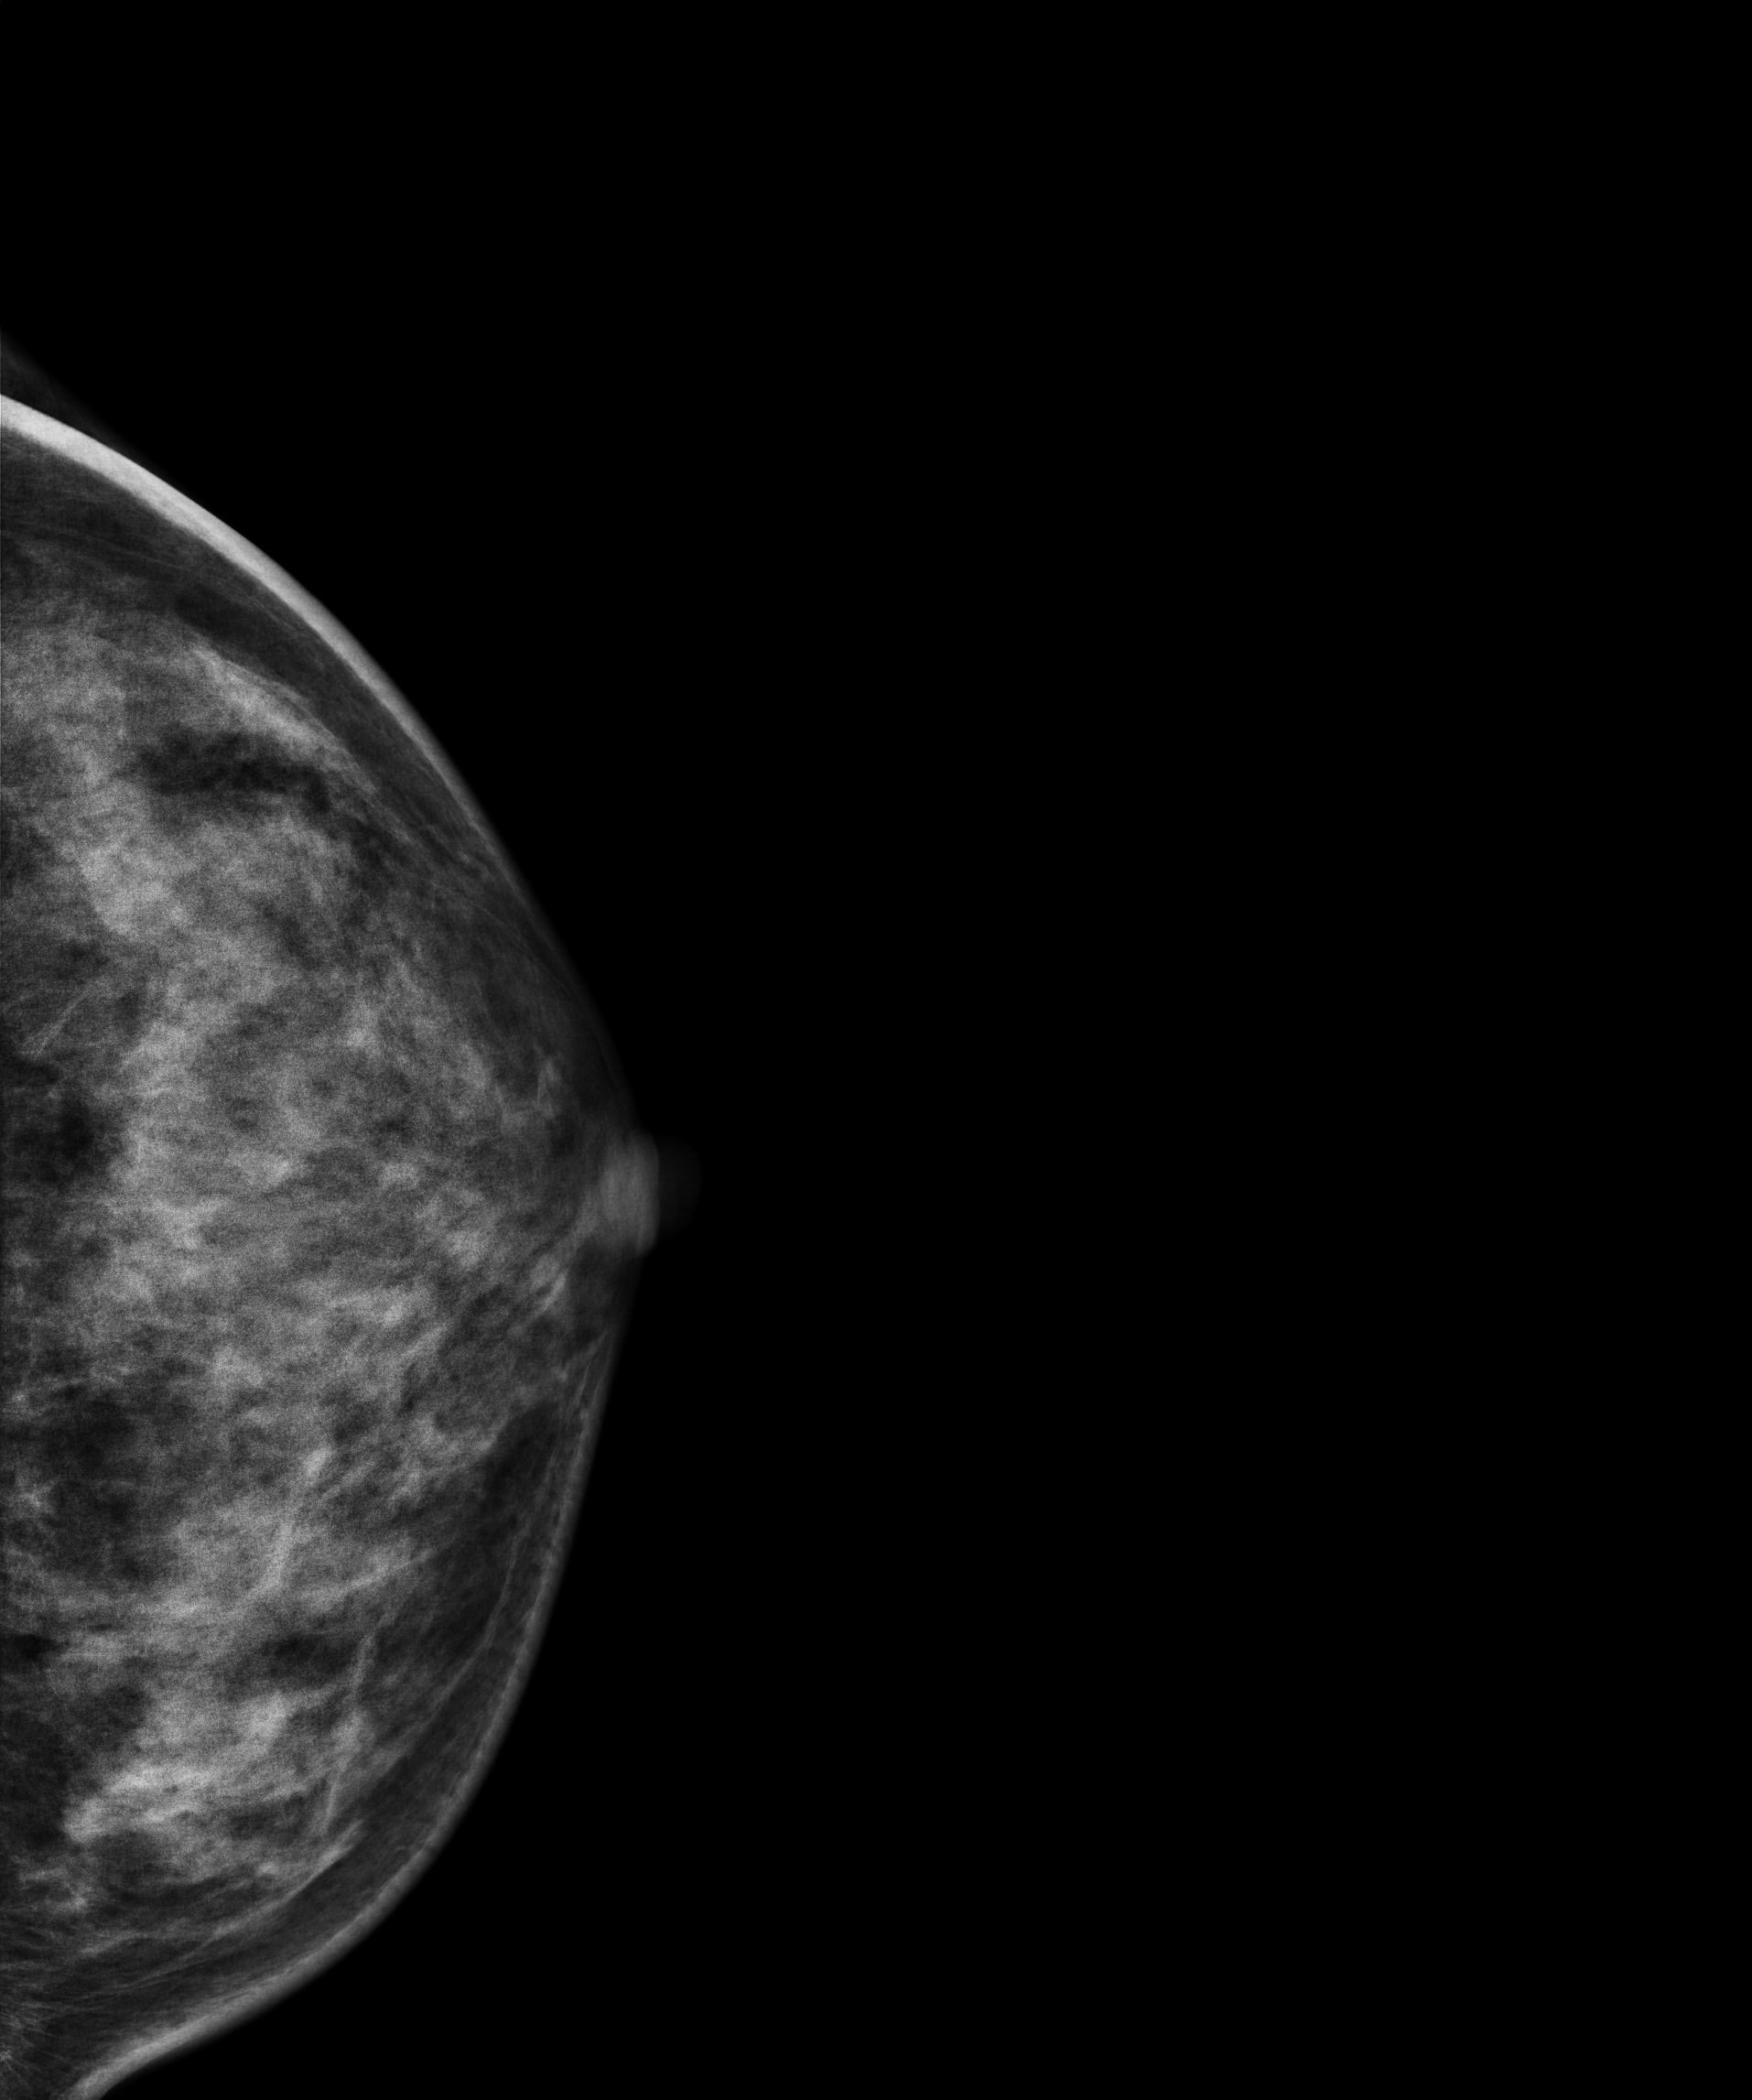
Mammogram, left breast, CC view. 34-year-old patient.
Contralateral breast — no documented abnormality on this side.